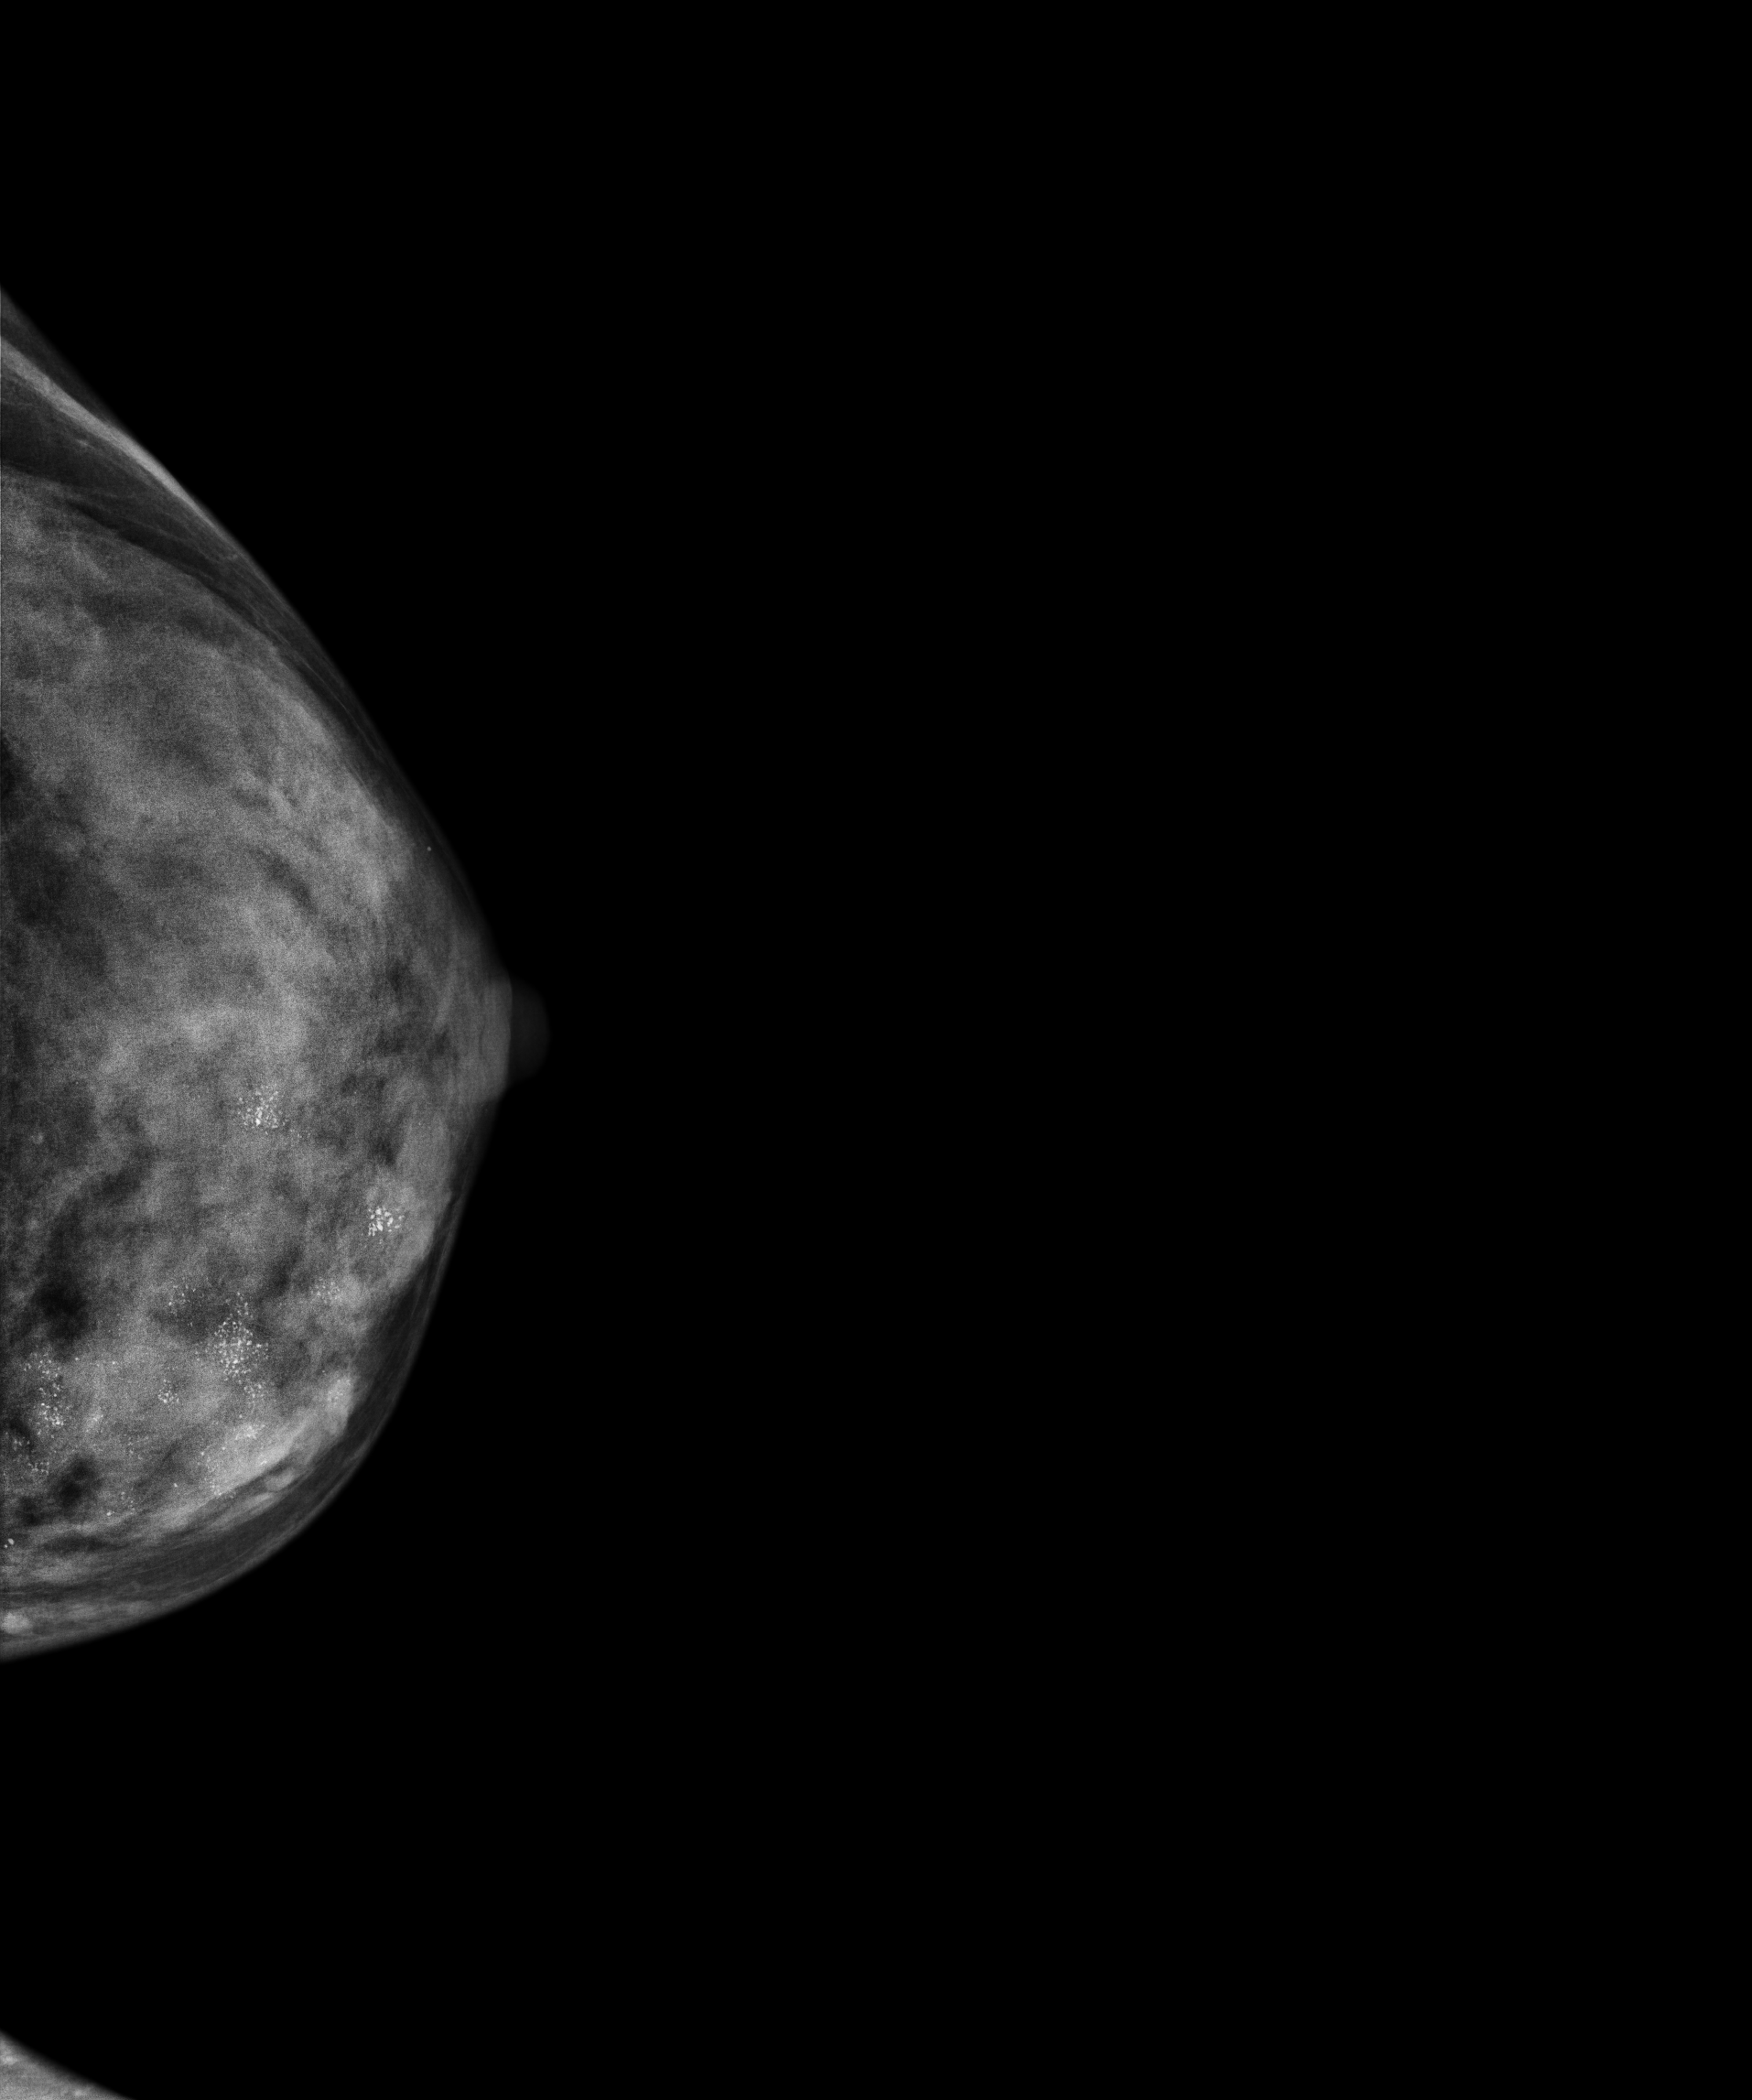
CC mammogram of the left breast. 41-year-old patient.
This breast has calcifications, histologically confirmed malignant.